Mammogram, left breast, MLO view. Patient age 43.
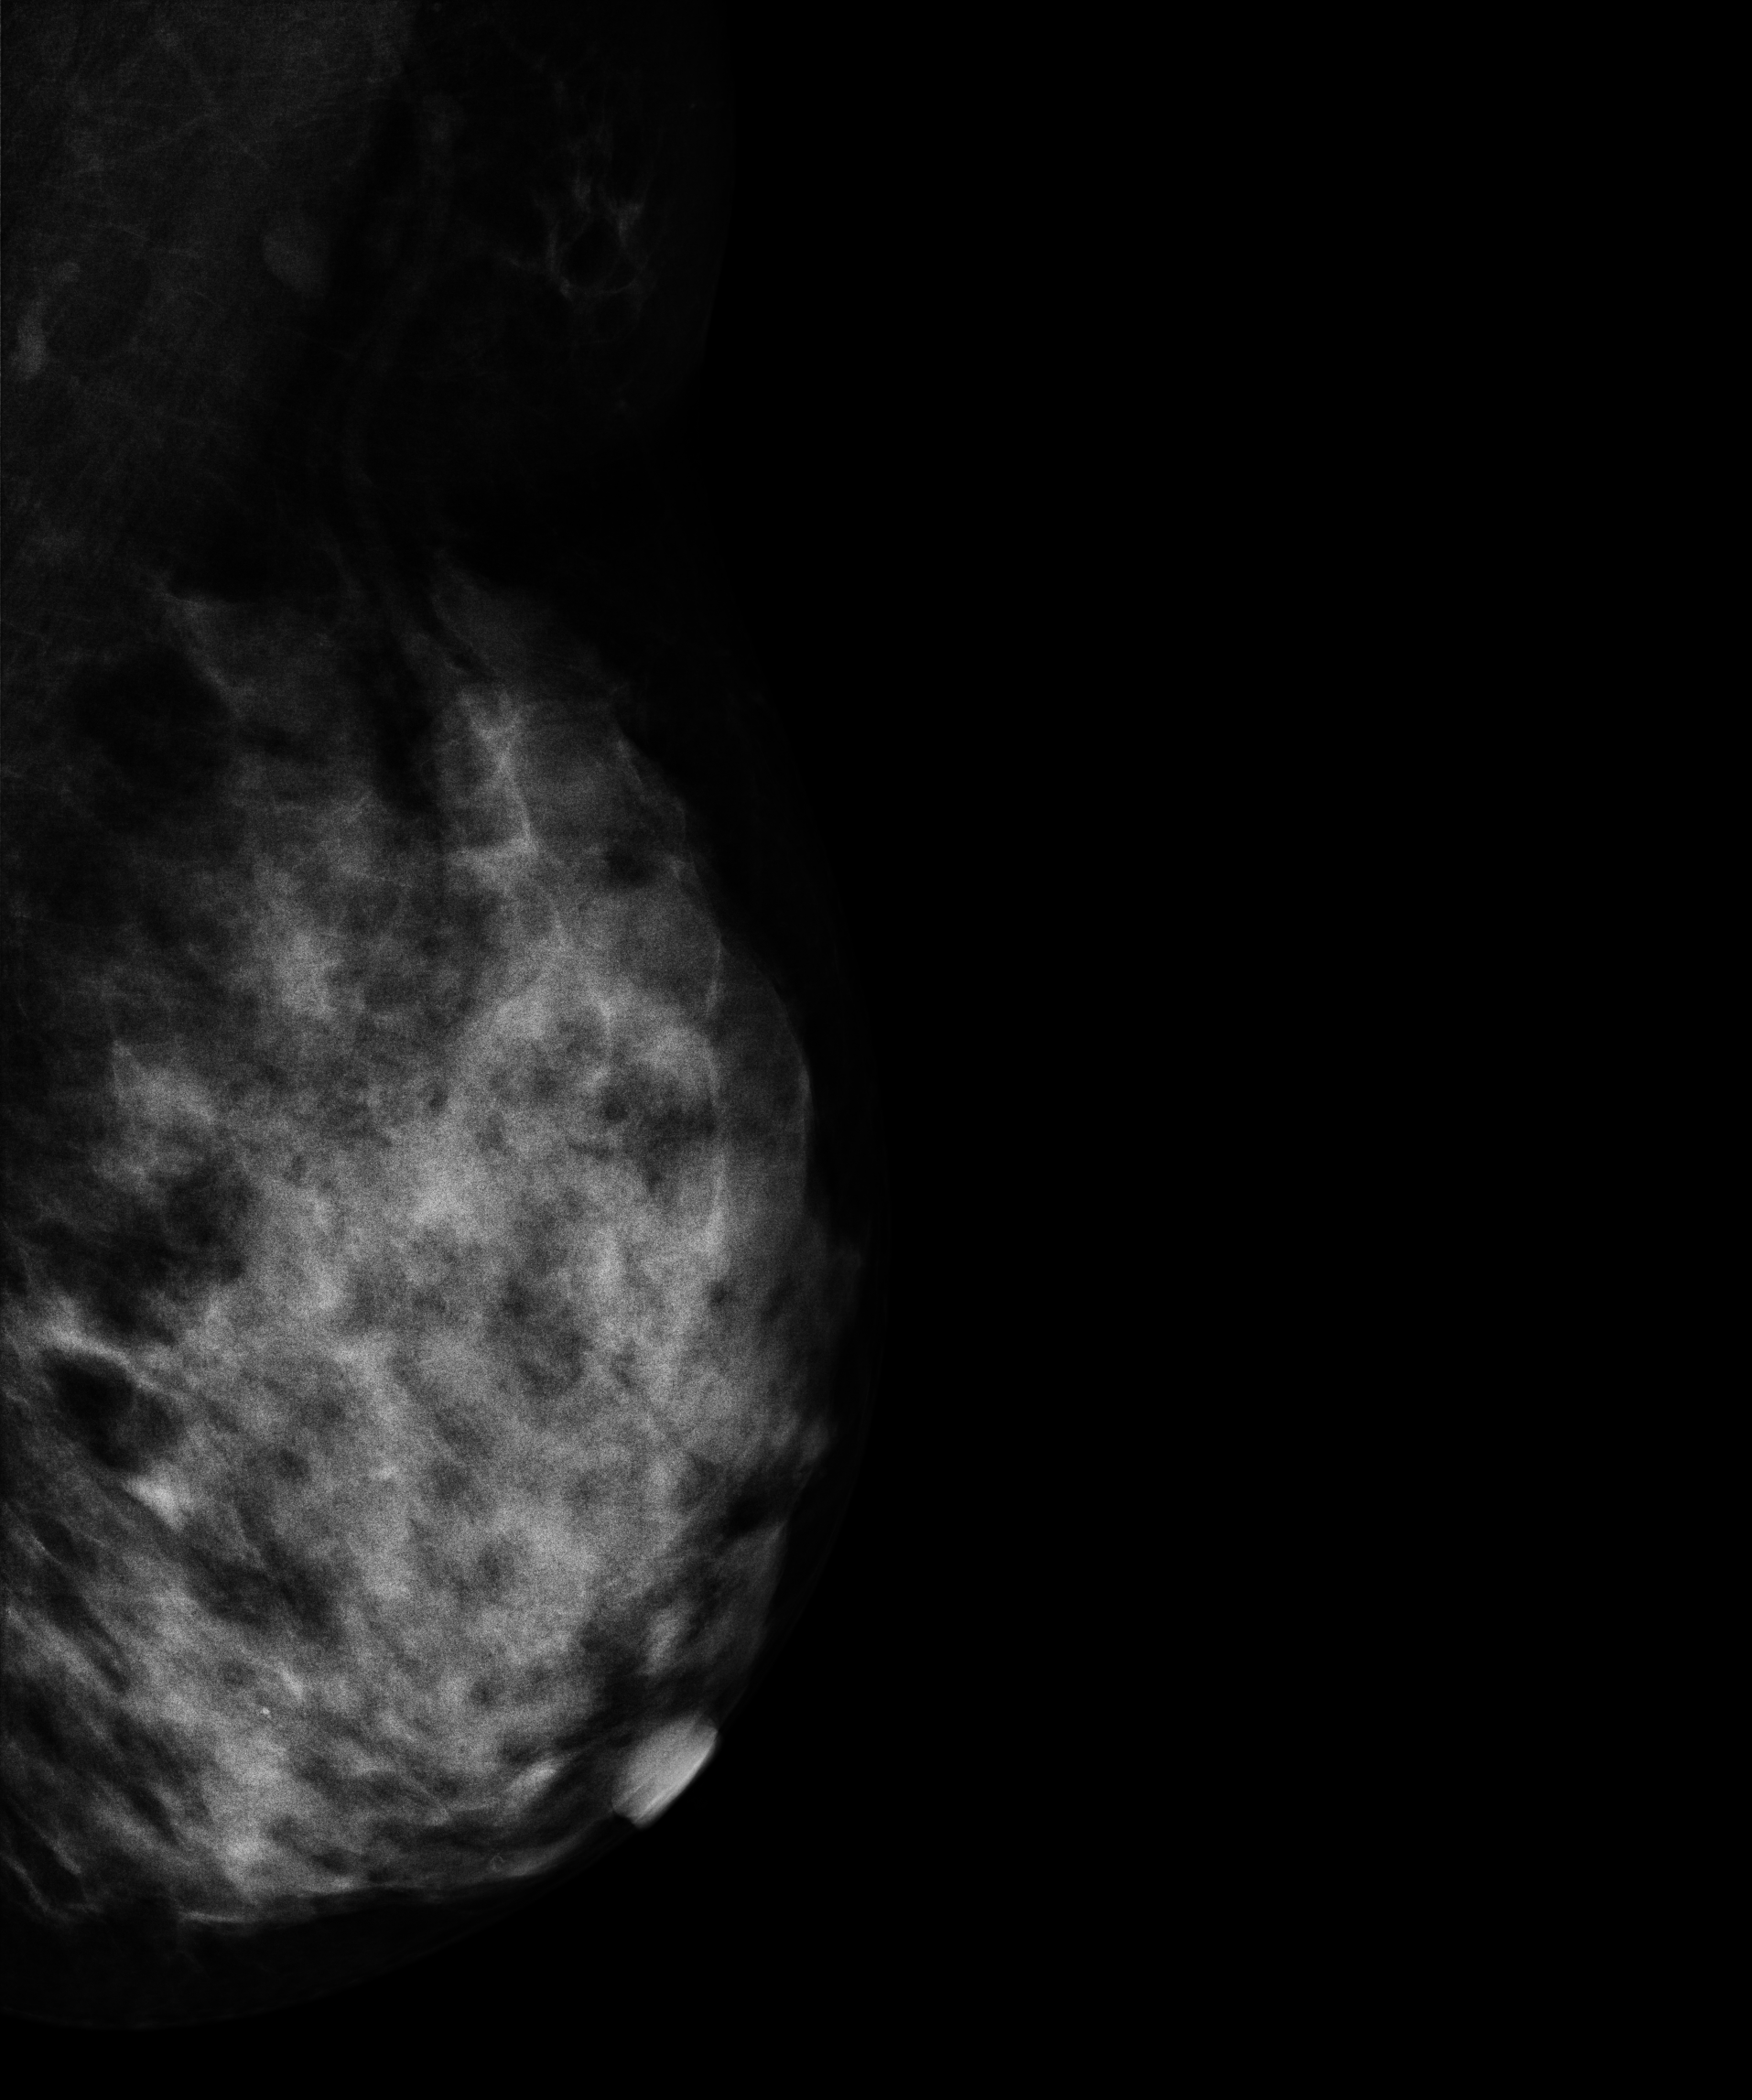
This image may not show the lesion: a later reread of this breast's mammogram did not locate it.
This breast has a mass, biopsy-proven benign.